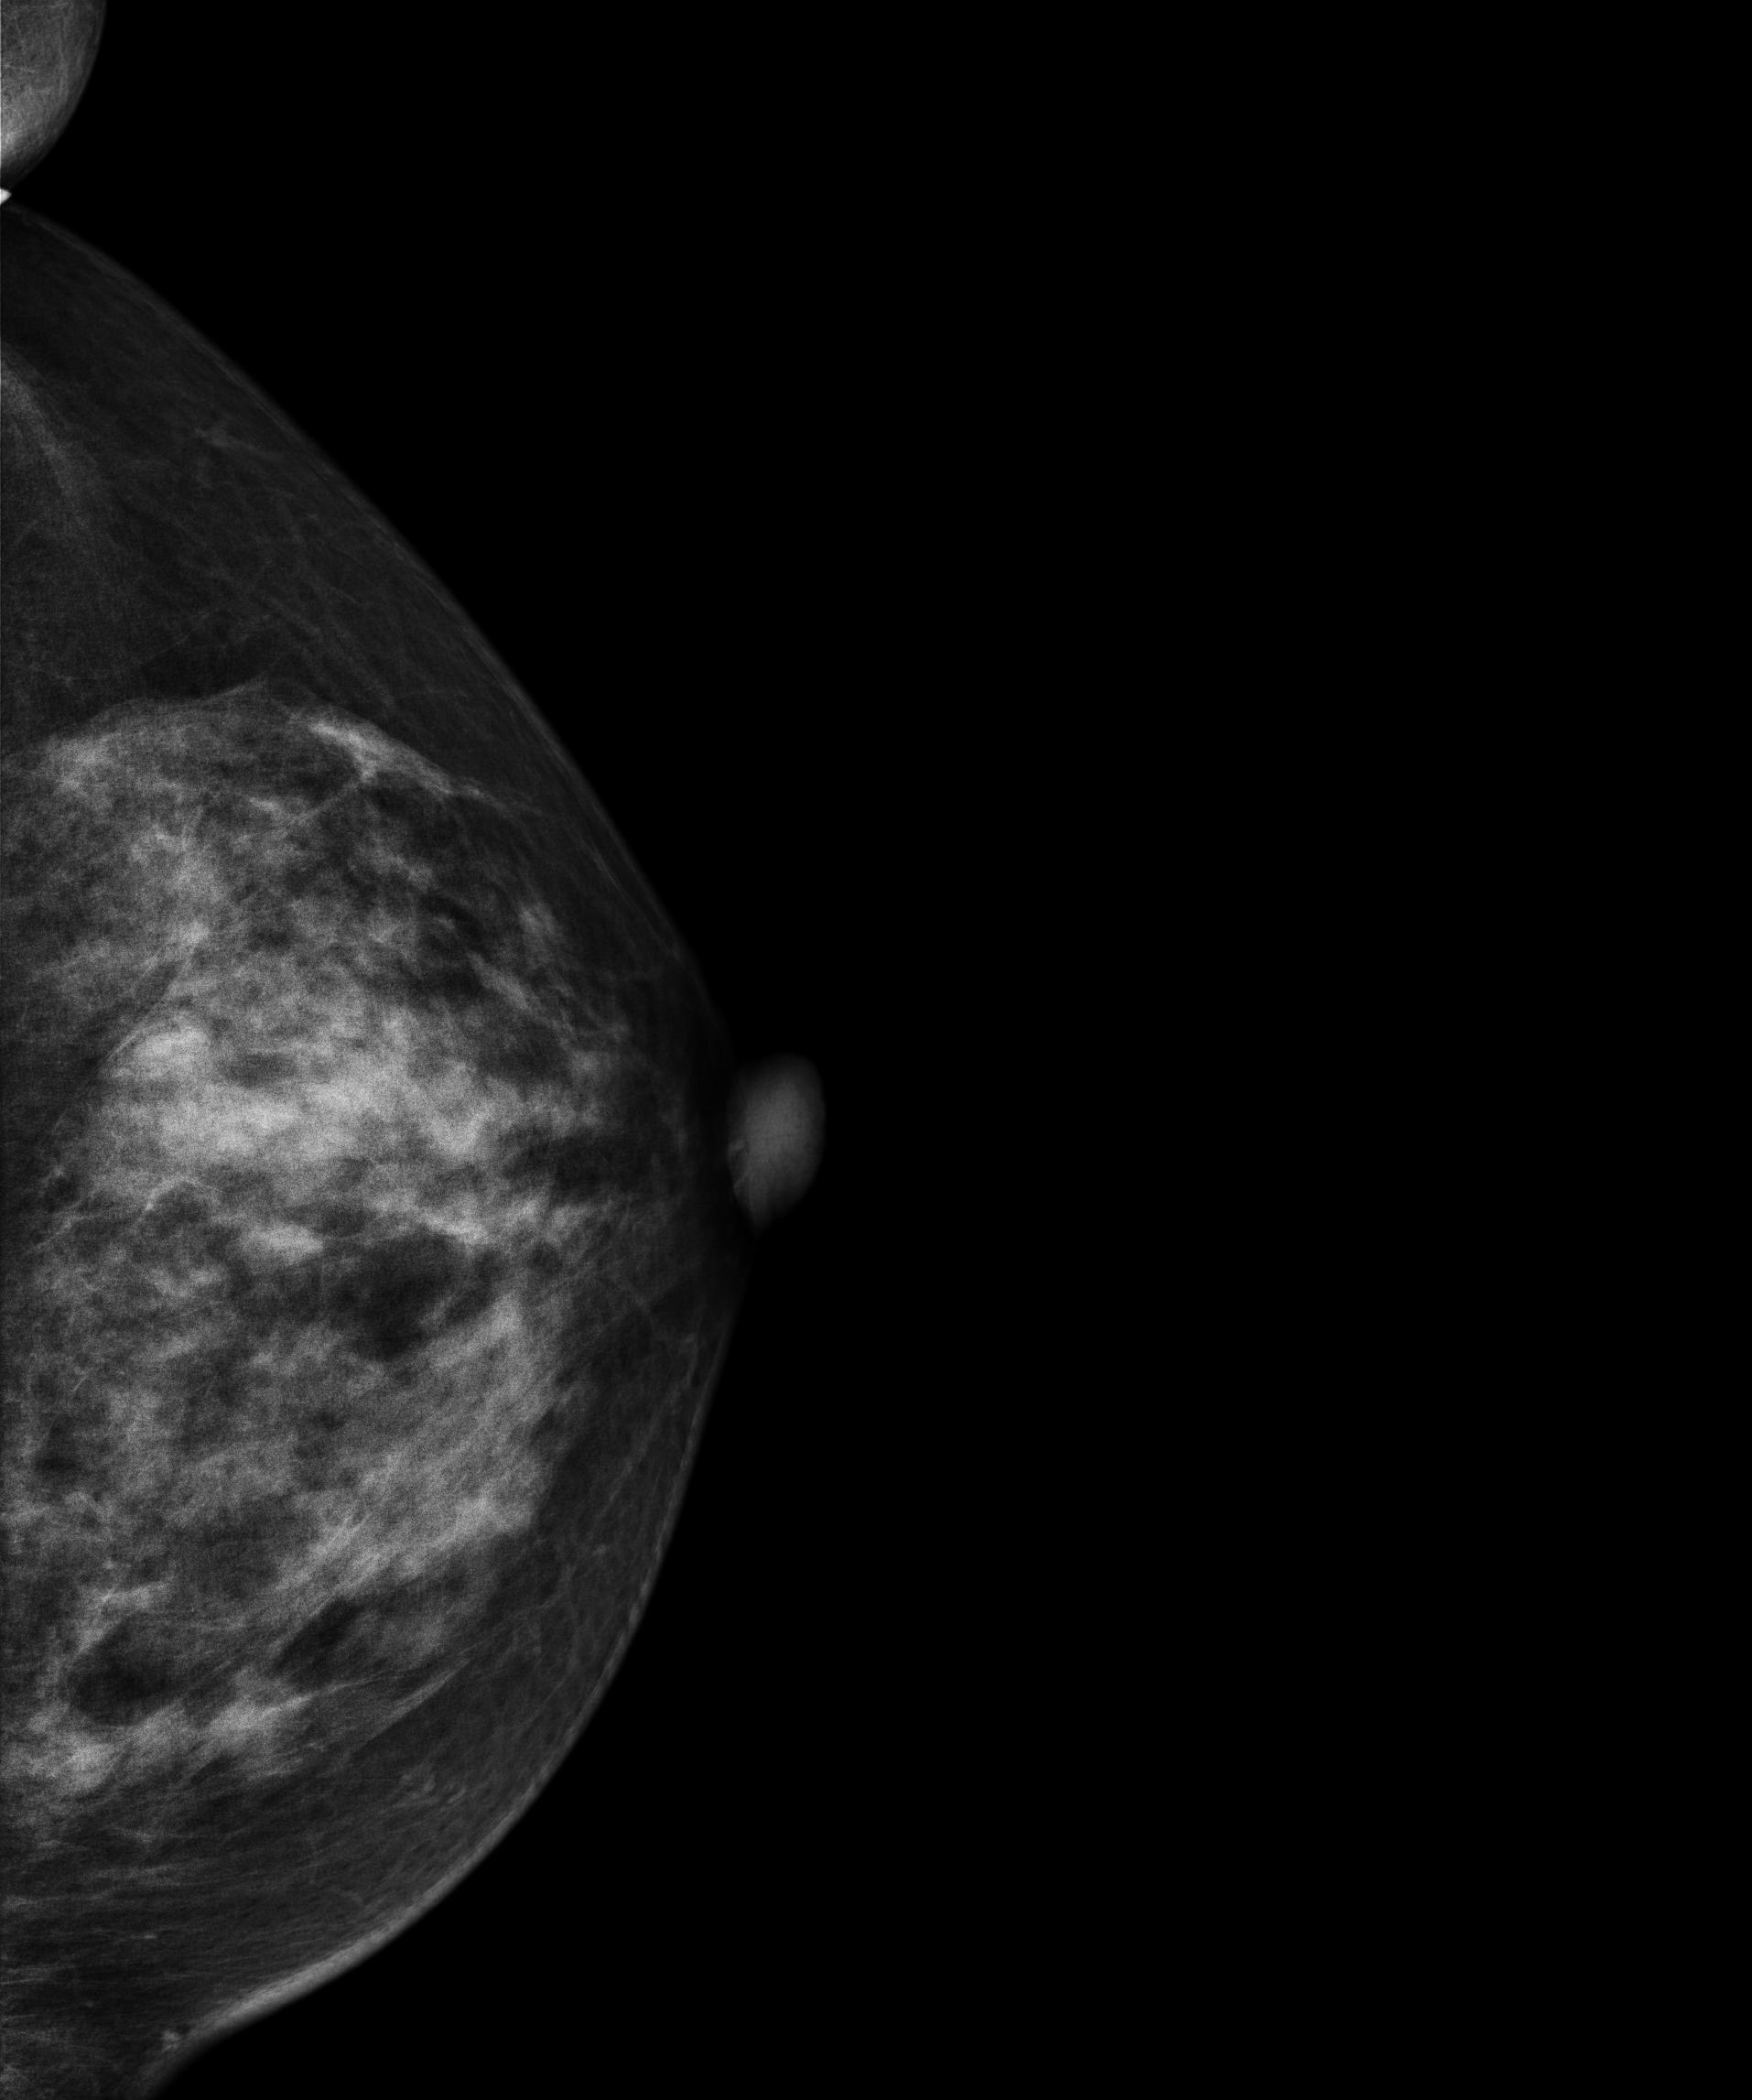
Digital mammography. Left breast, CC projection. Patient age 44.
Contralateral breast — no documented abnormality on this side.